Mammogram, left breast, MLO view. Patient age 53.
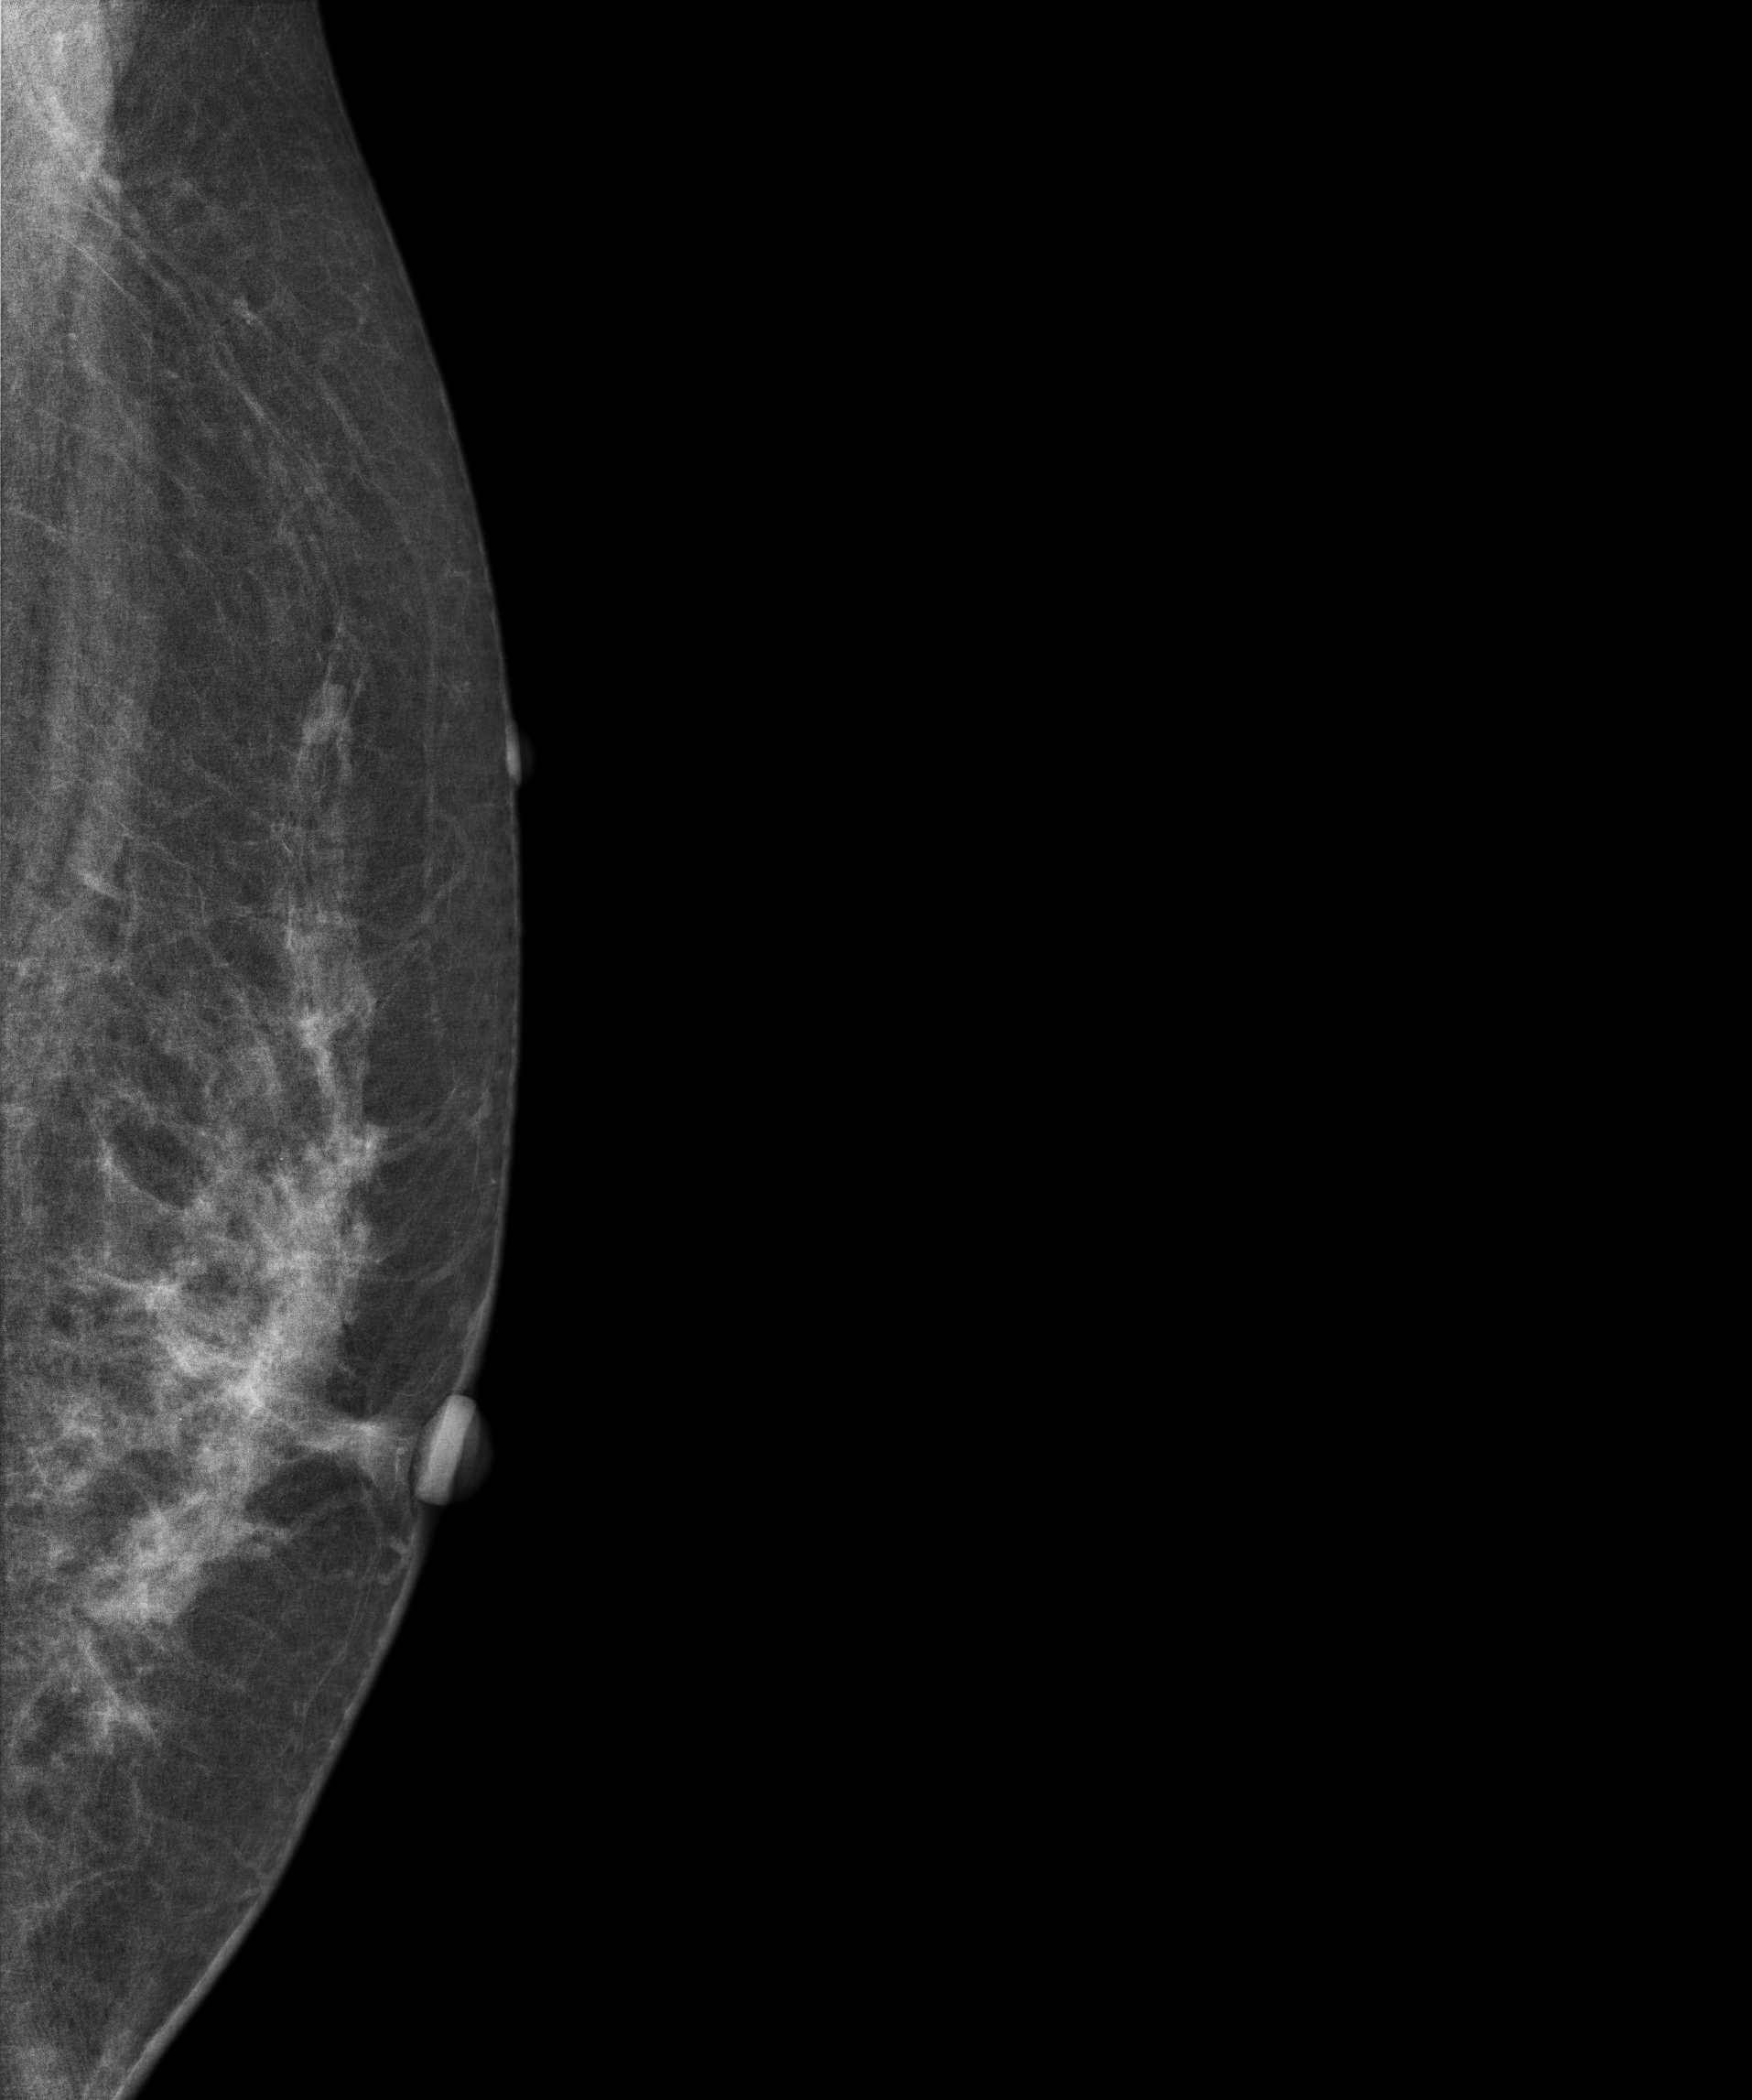
Contralateral breast — no documented abnormality on this side.